CC mammogram of the left breast. 71-year-old patient.
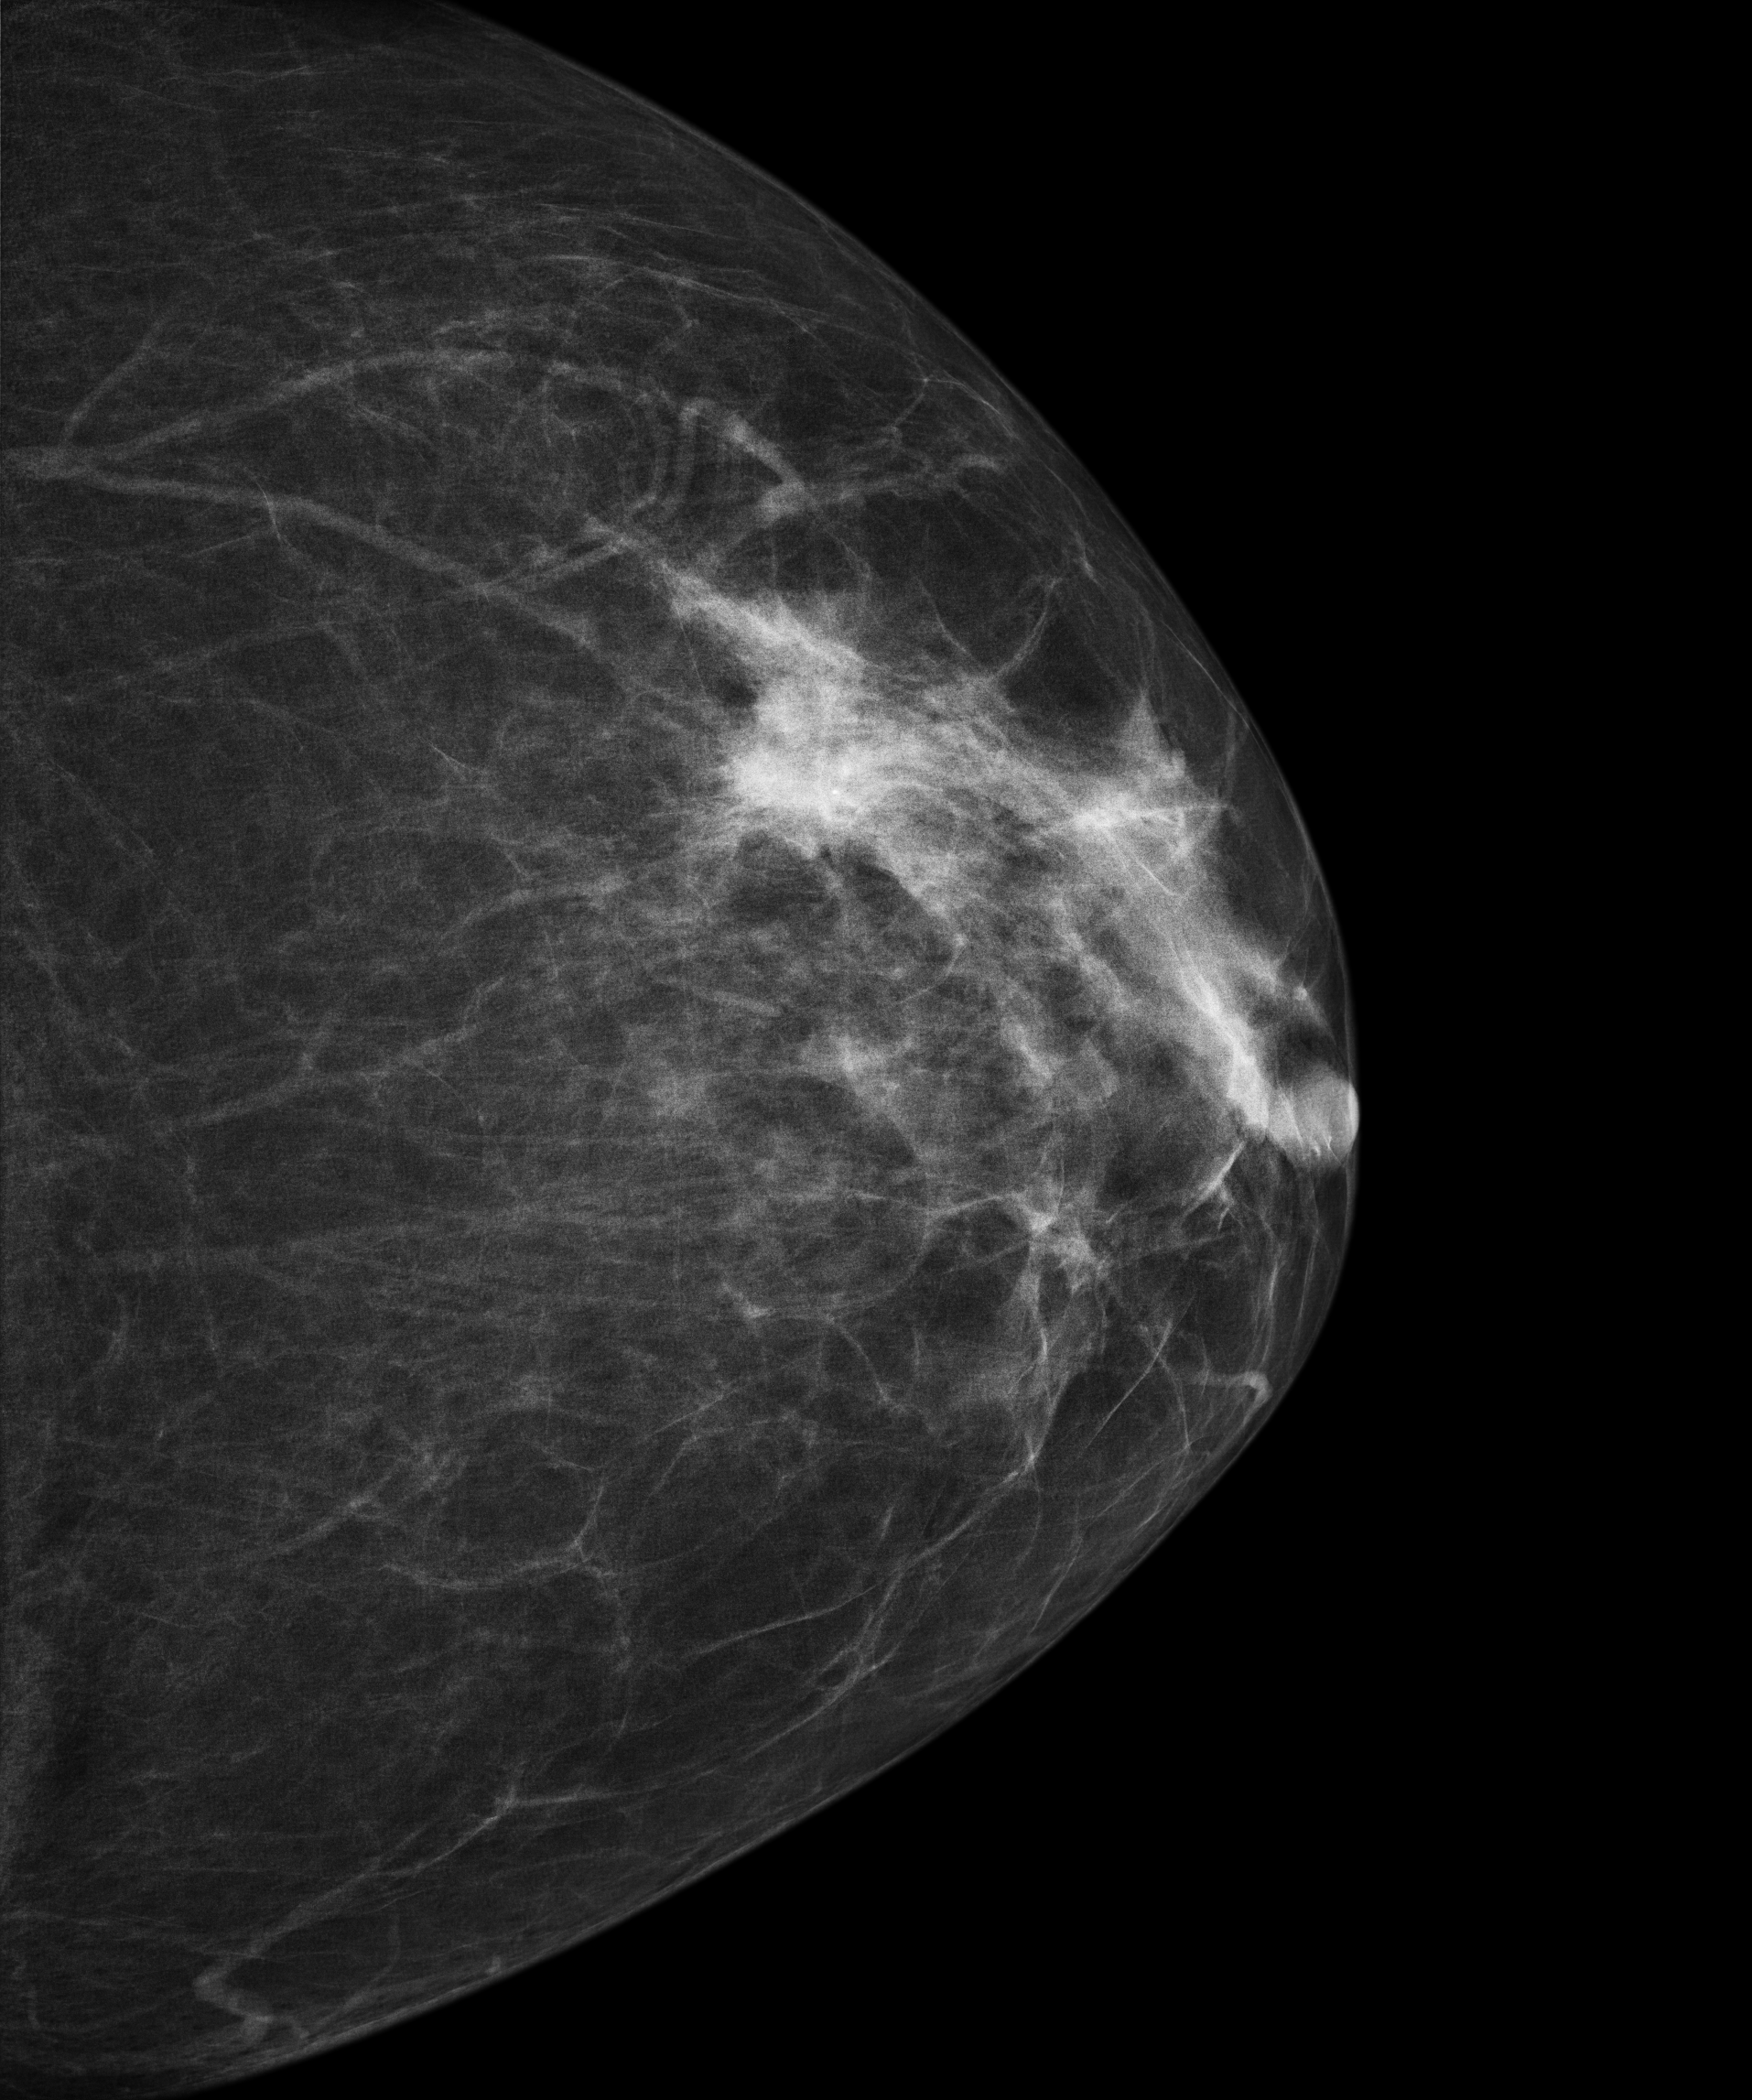
This breast has a mass, biopsy-confirmed malignant.